Left-breast mammogram, medio-lateral oblique. 45-year-old patient.
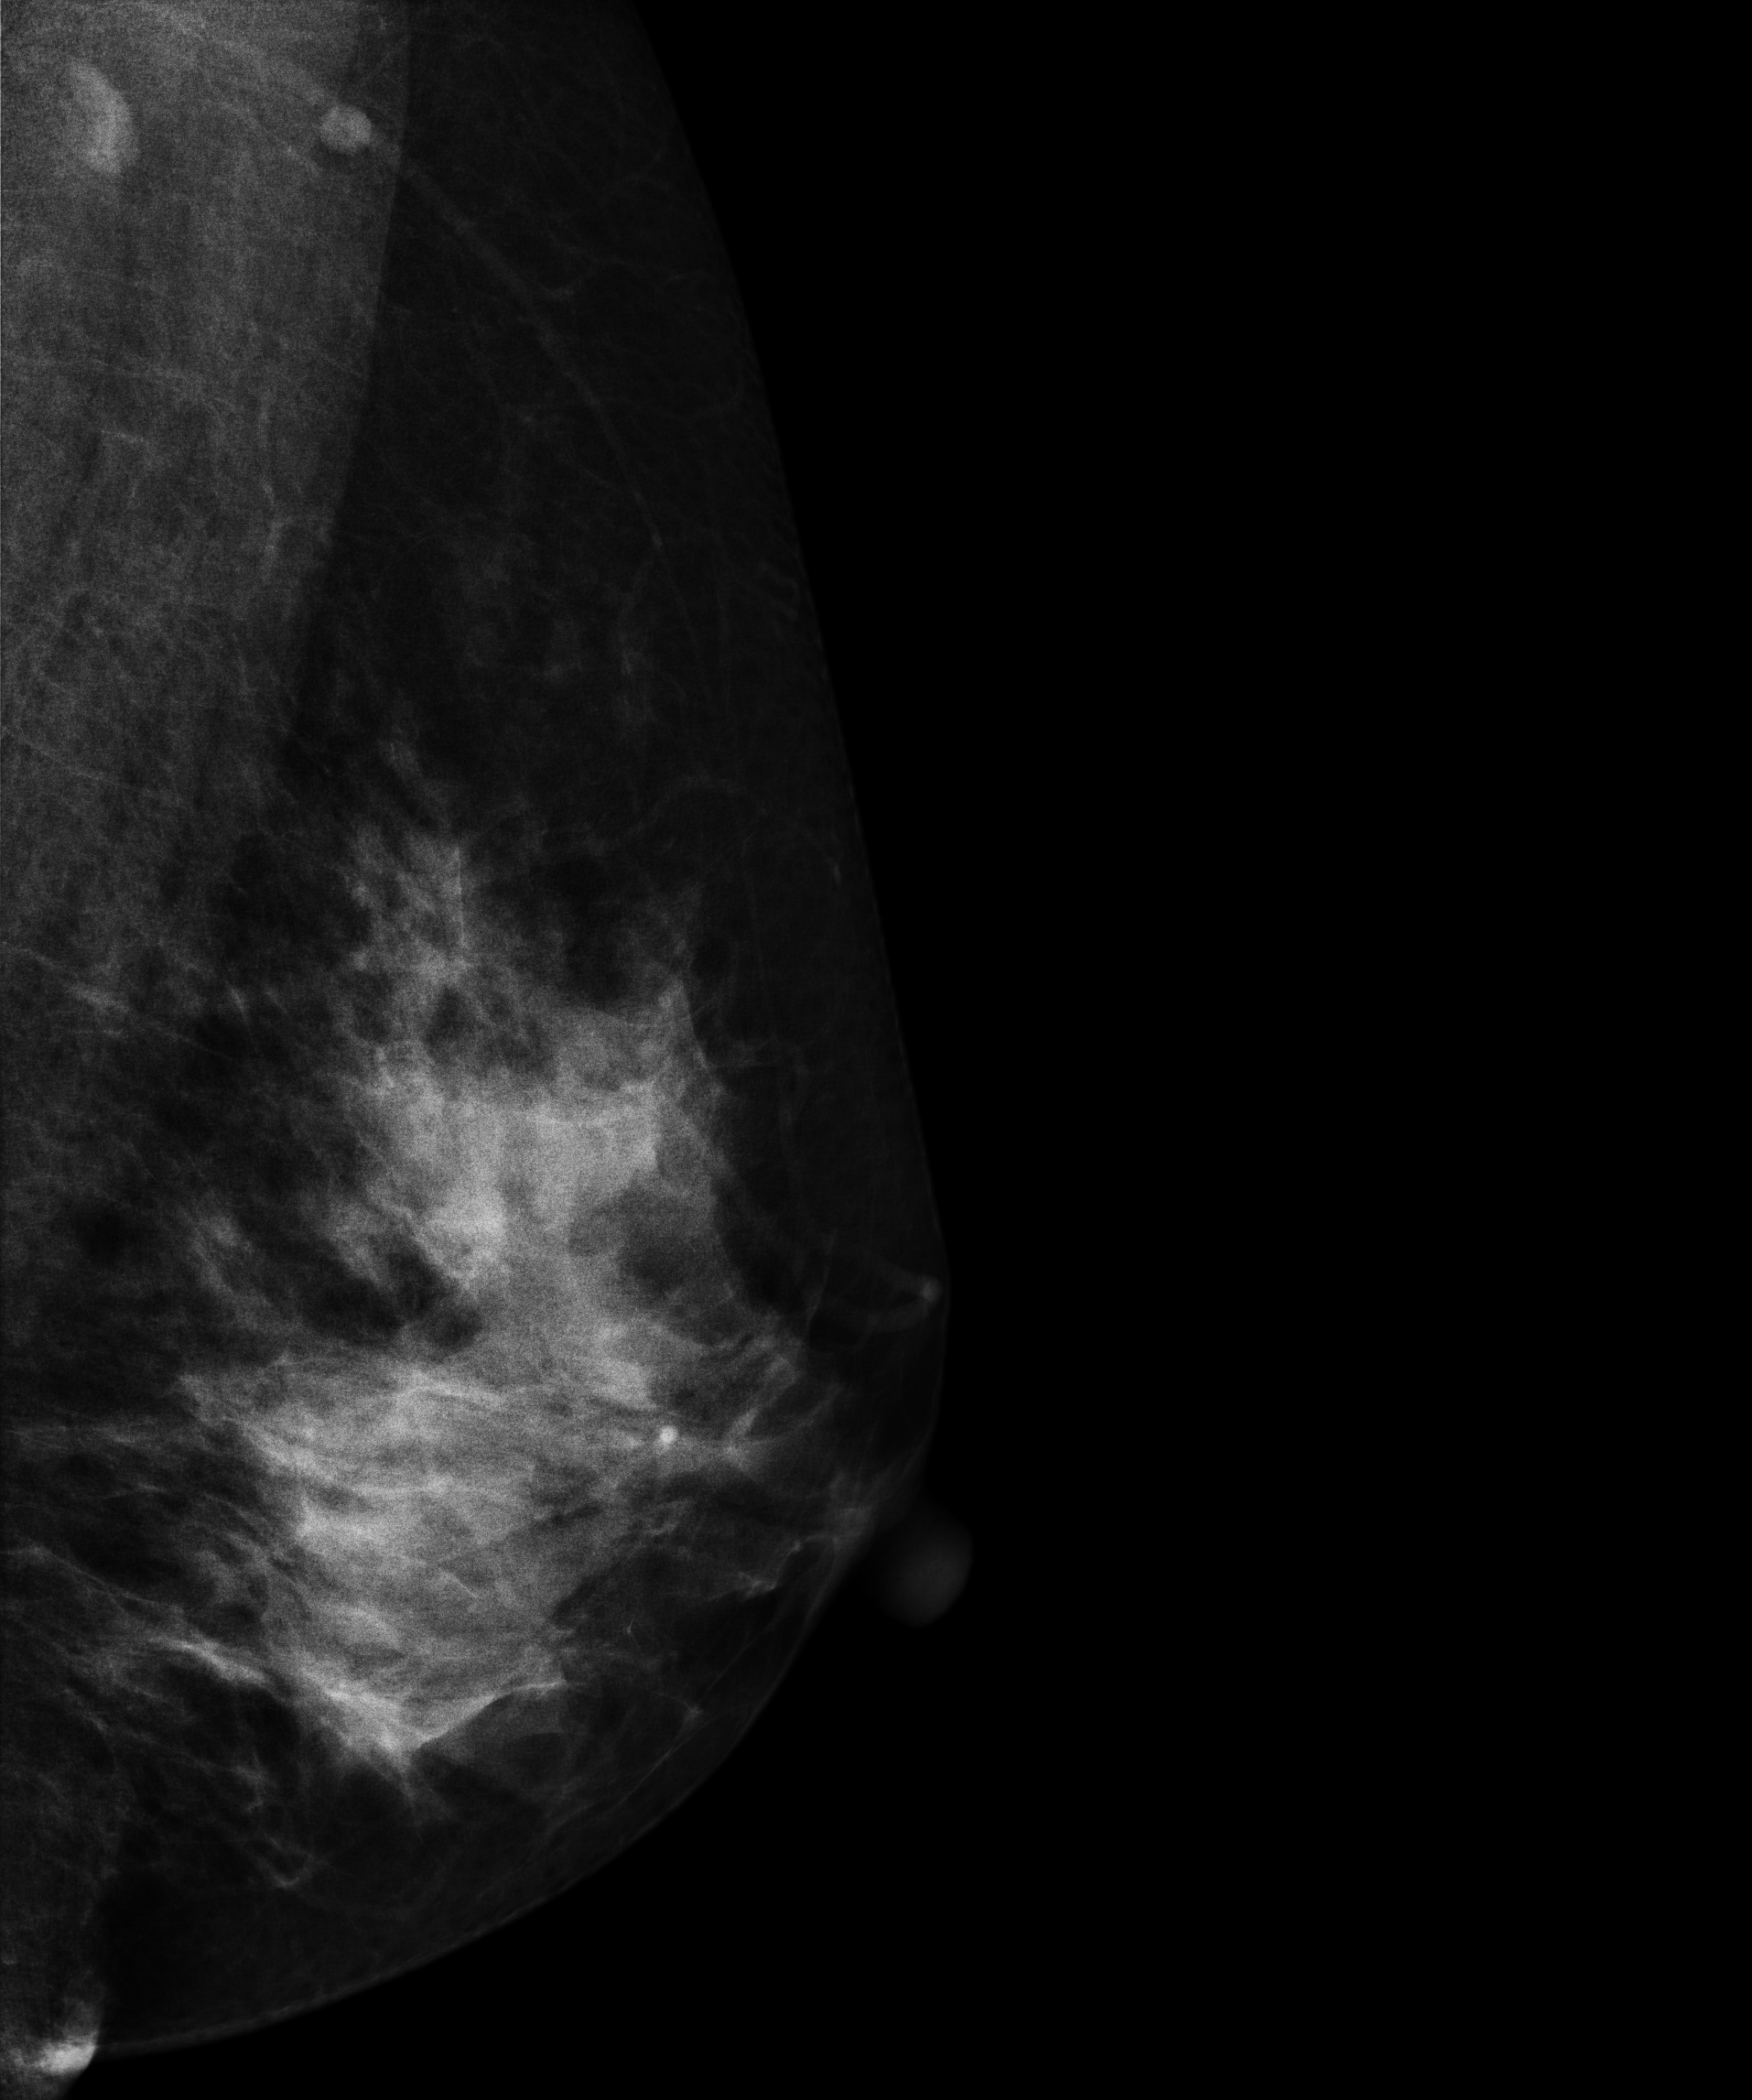
Contralateral breast — no documented abnormality on this side.